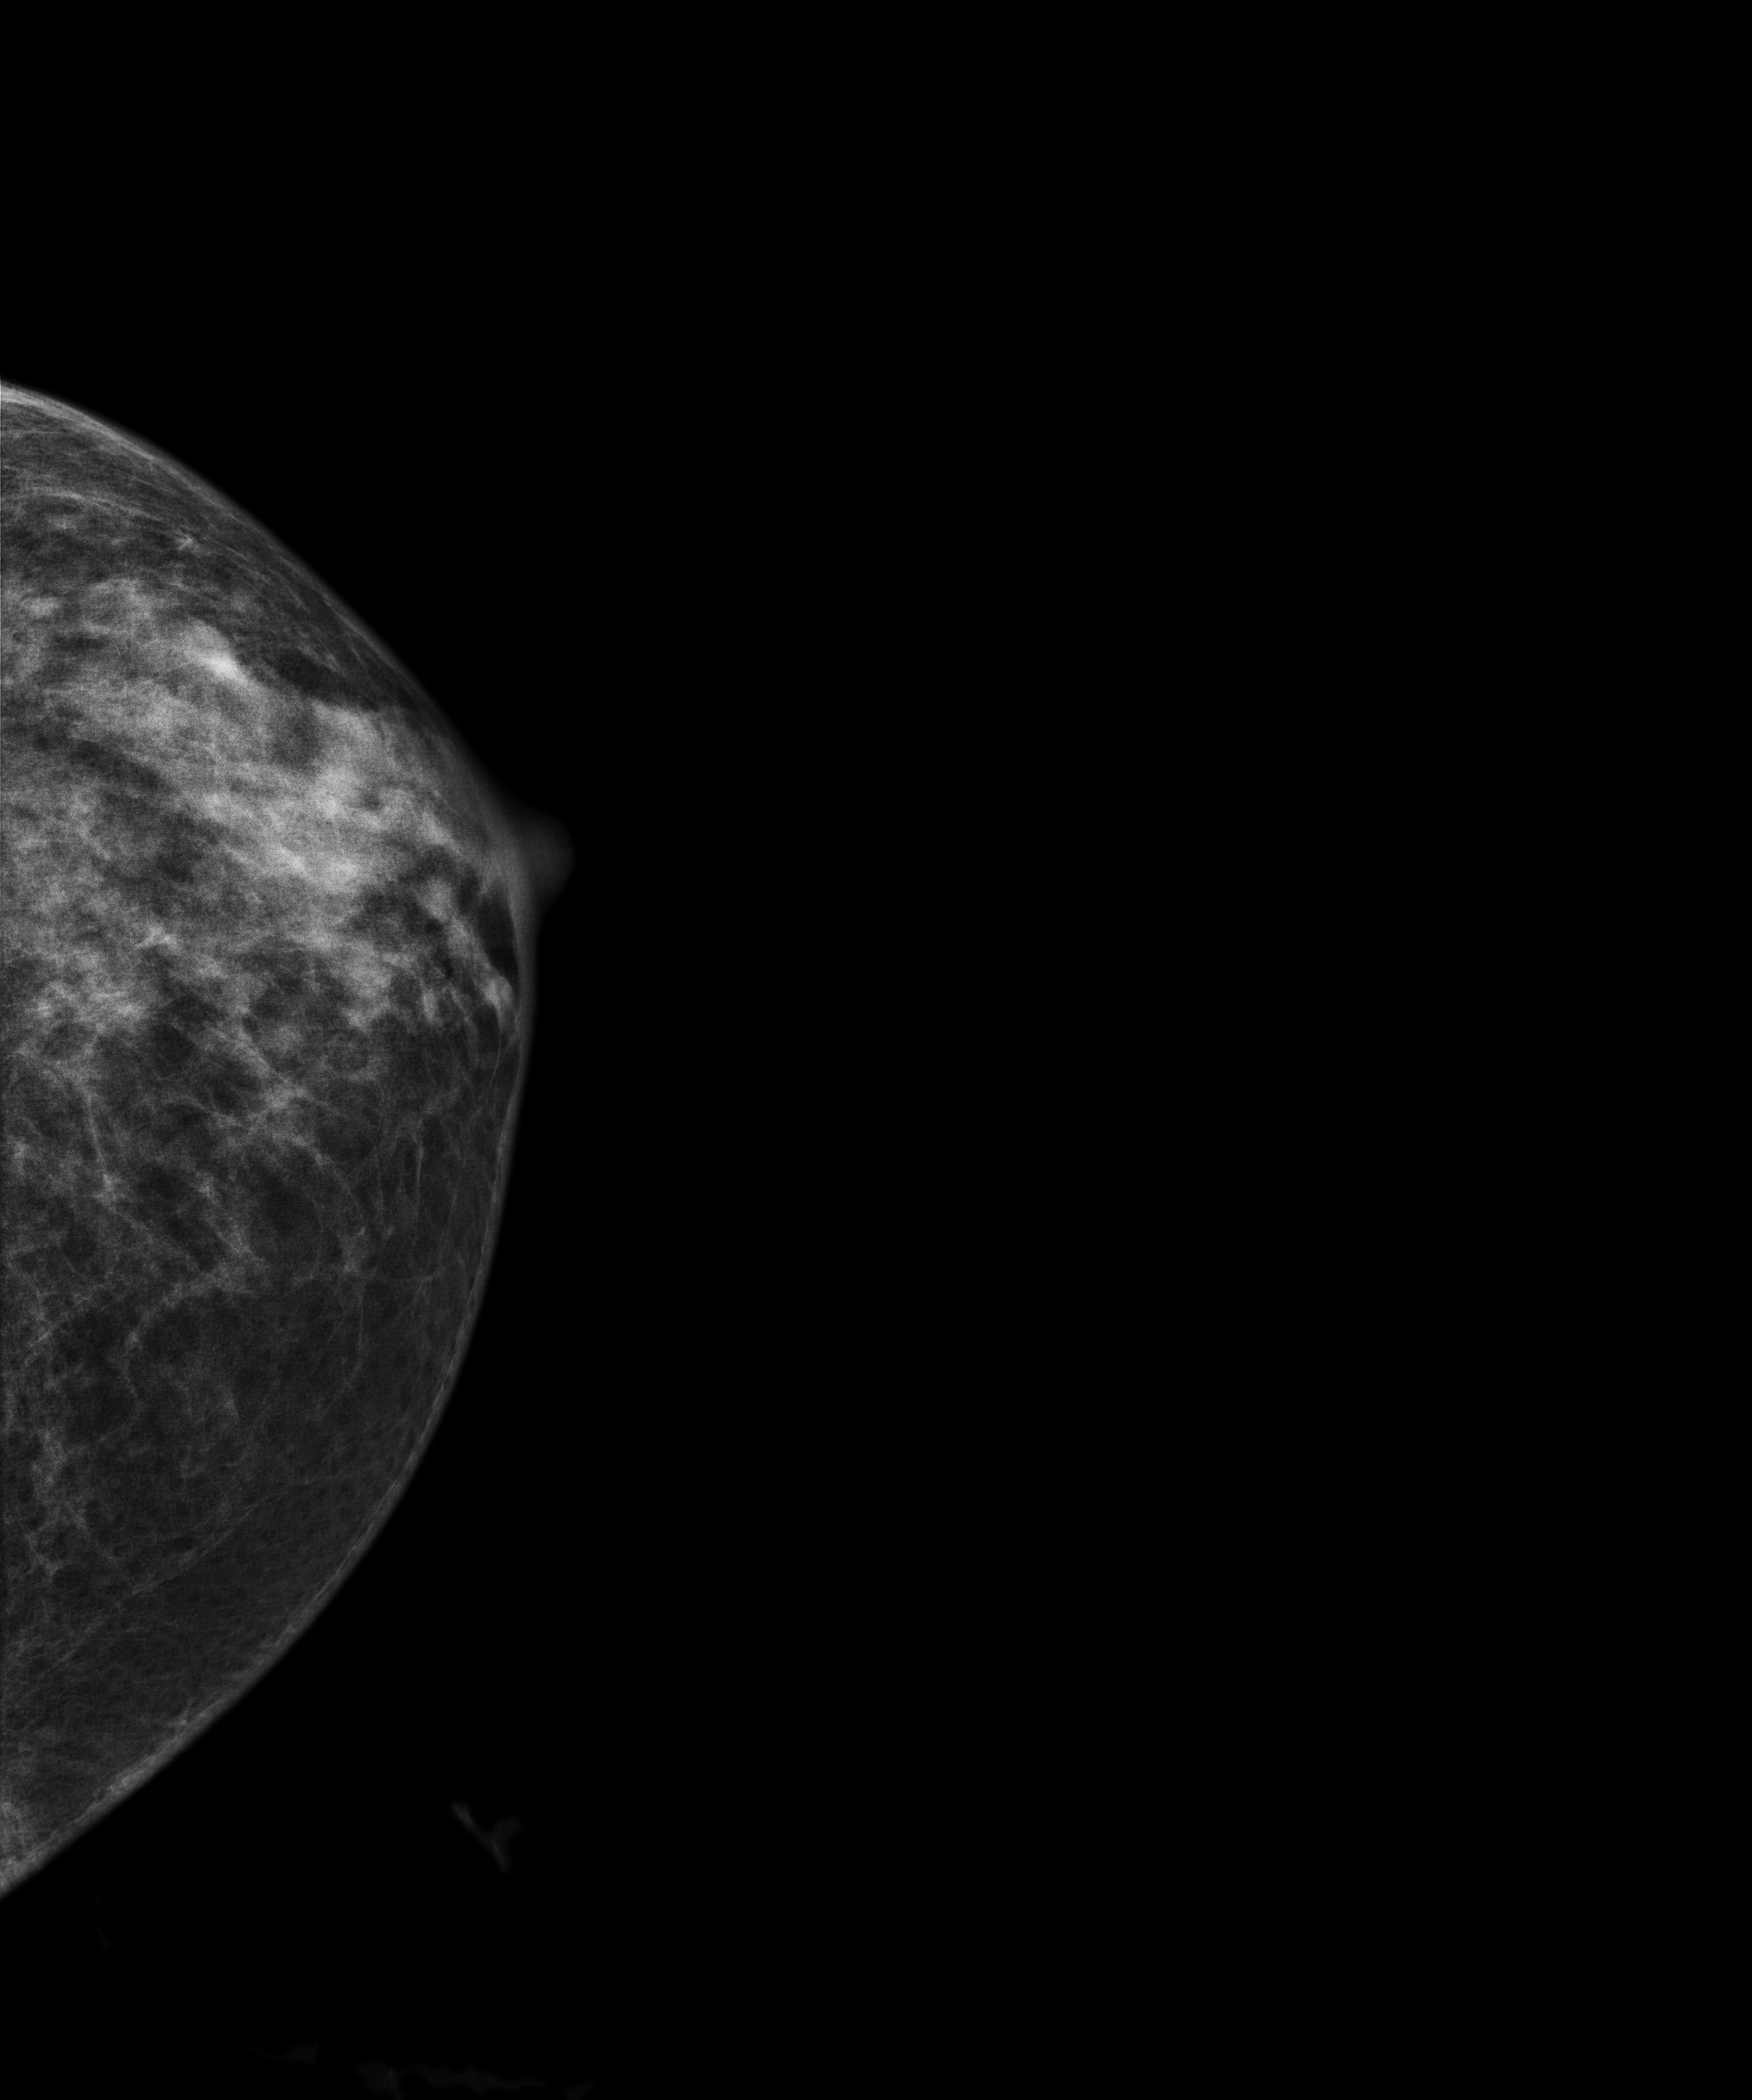
Left-breast mammogram, CC. 29-year-old patient.
This breast has a mass, histologically confirmed malignant. Molecular subtype: luminal B.